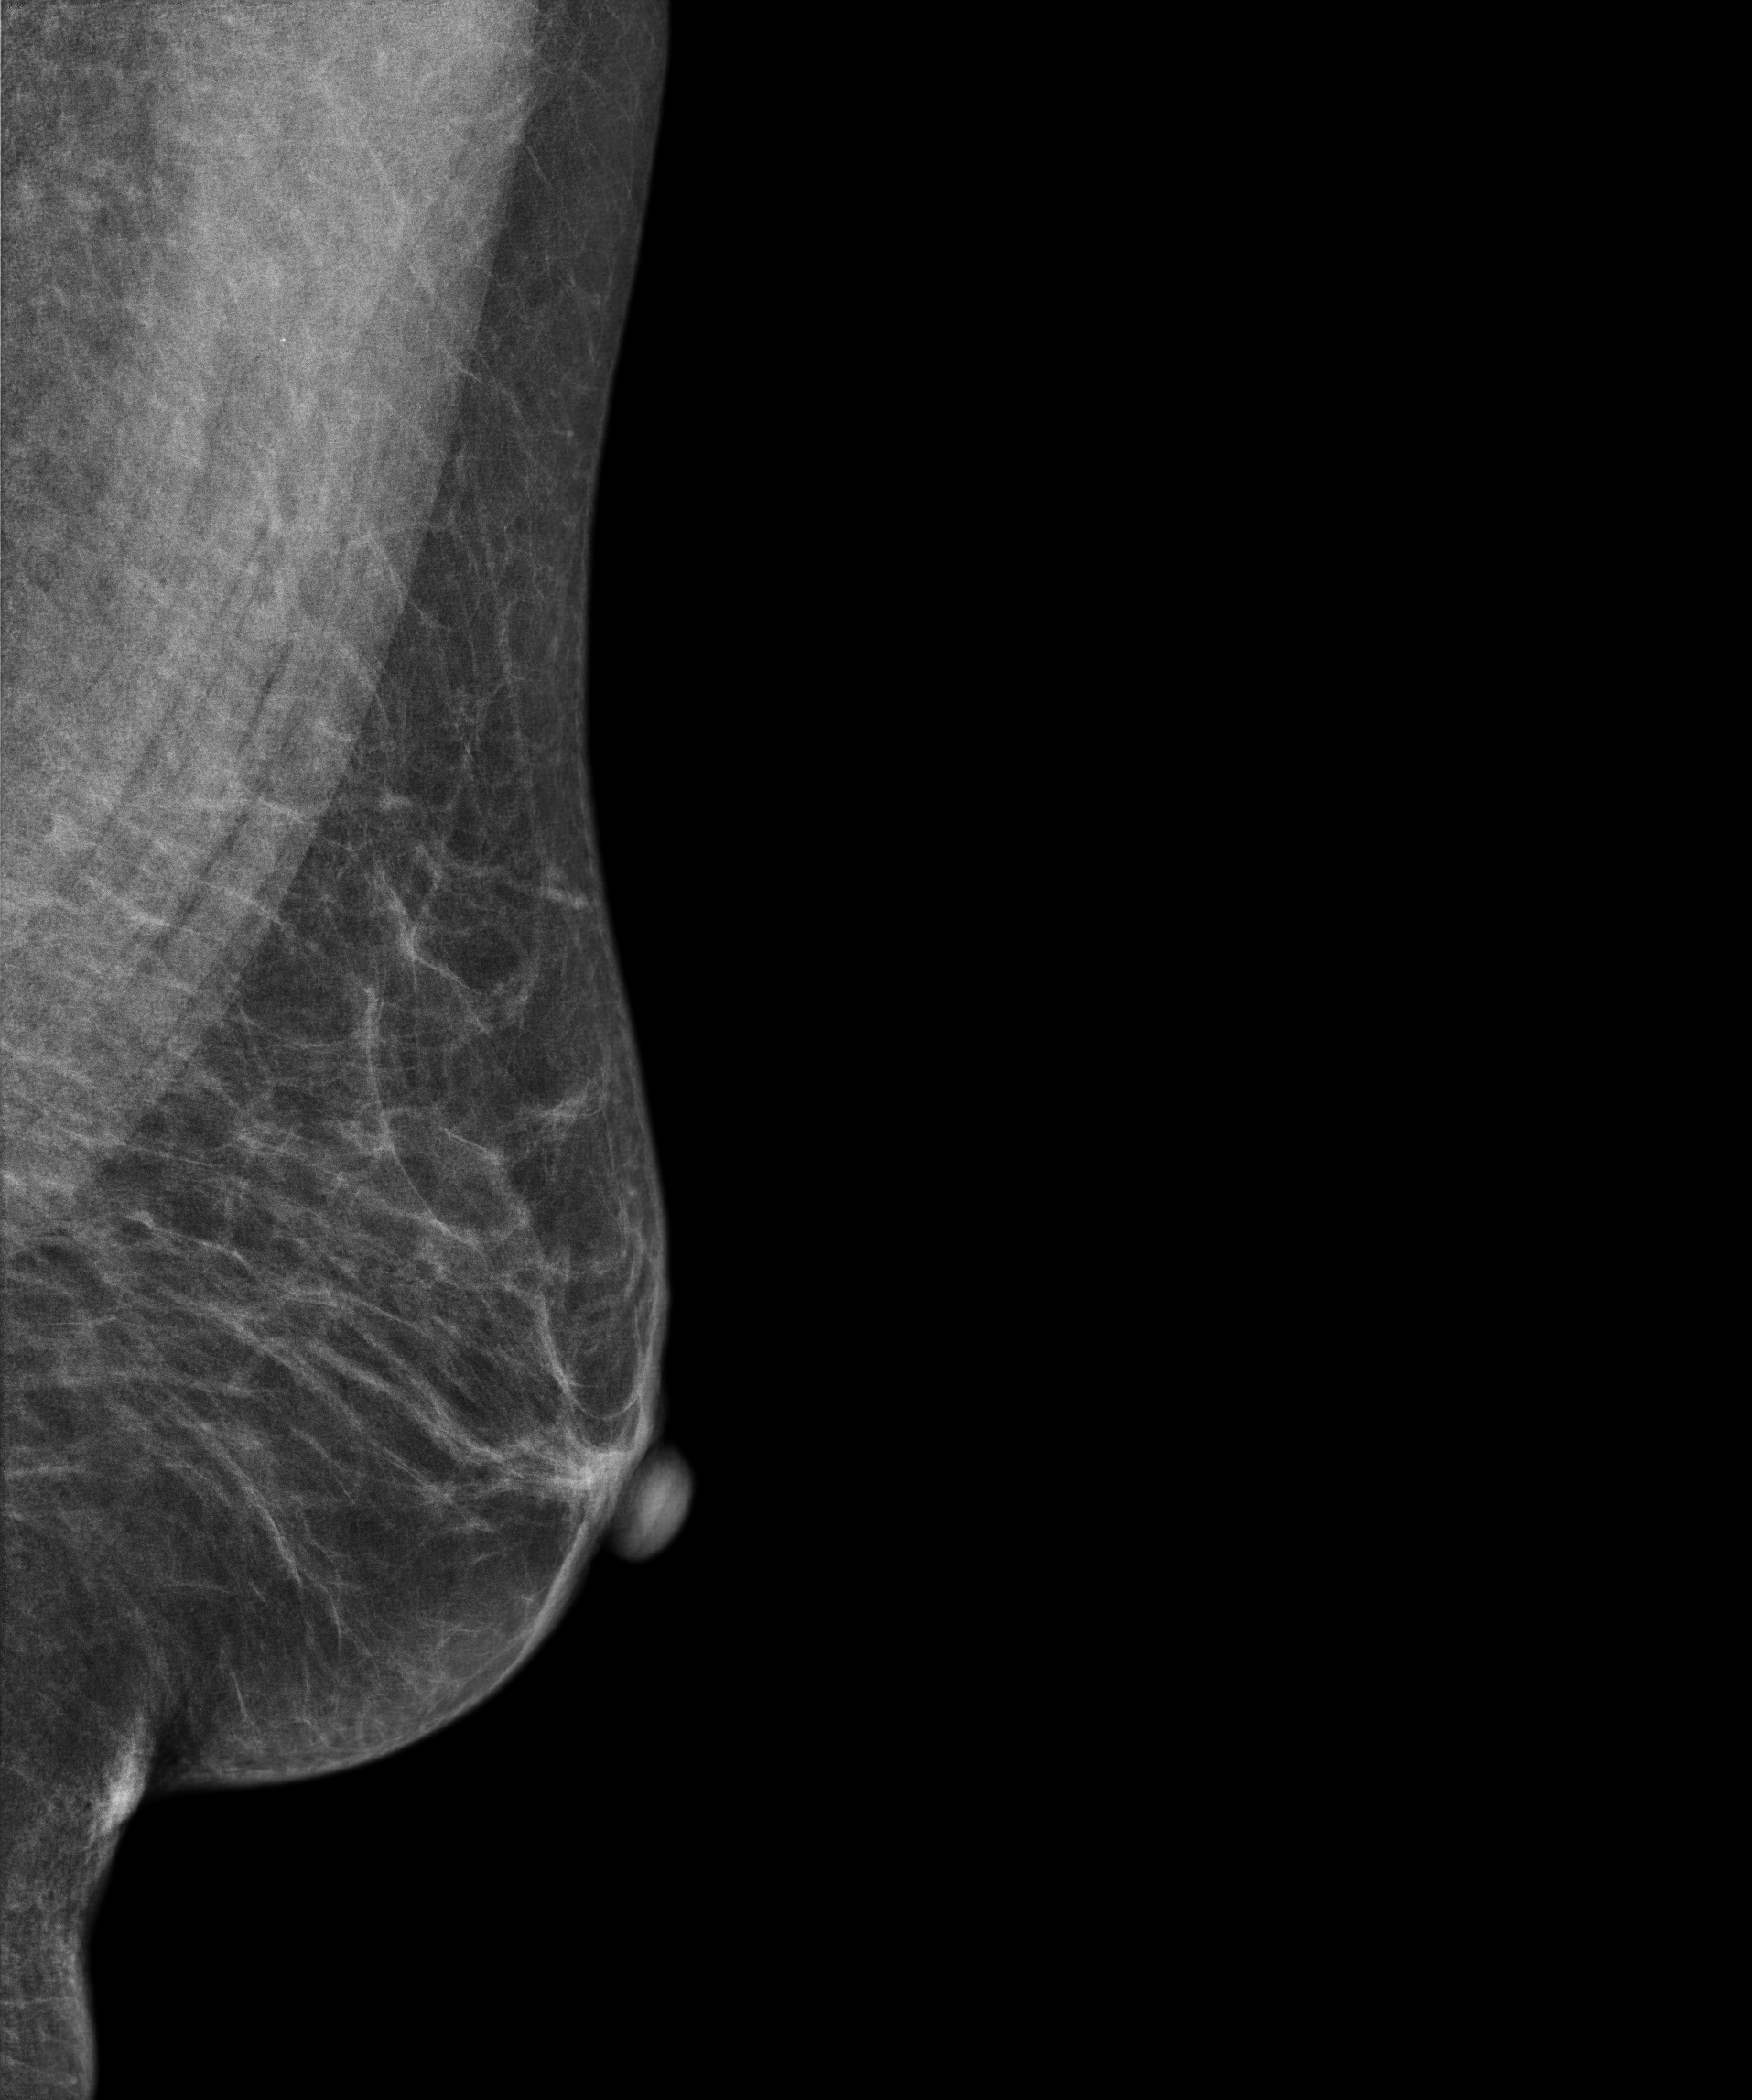
Left-breast mammogram, medio-lateral oblique. 59-year-old patient.
Contralateral breast — no documented abnormality on this side.